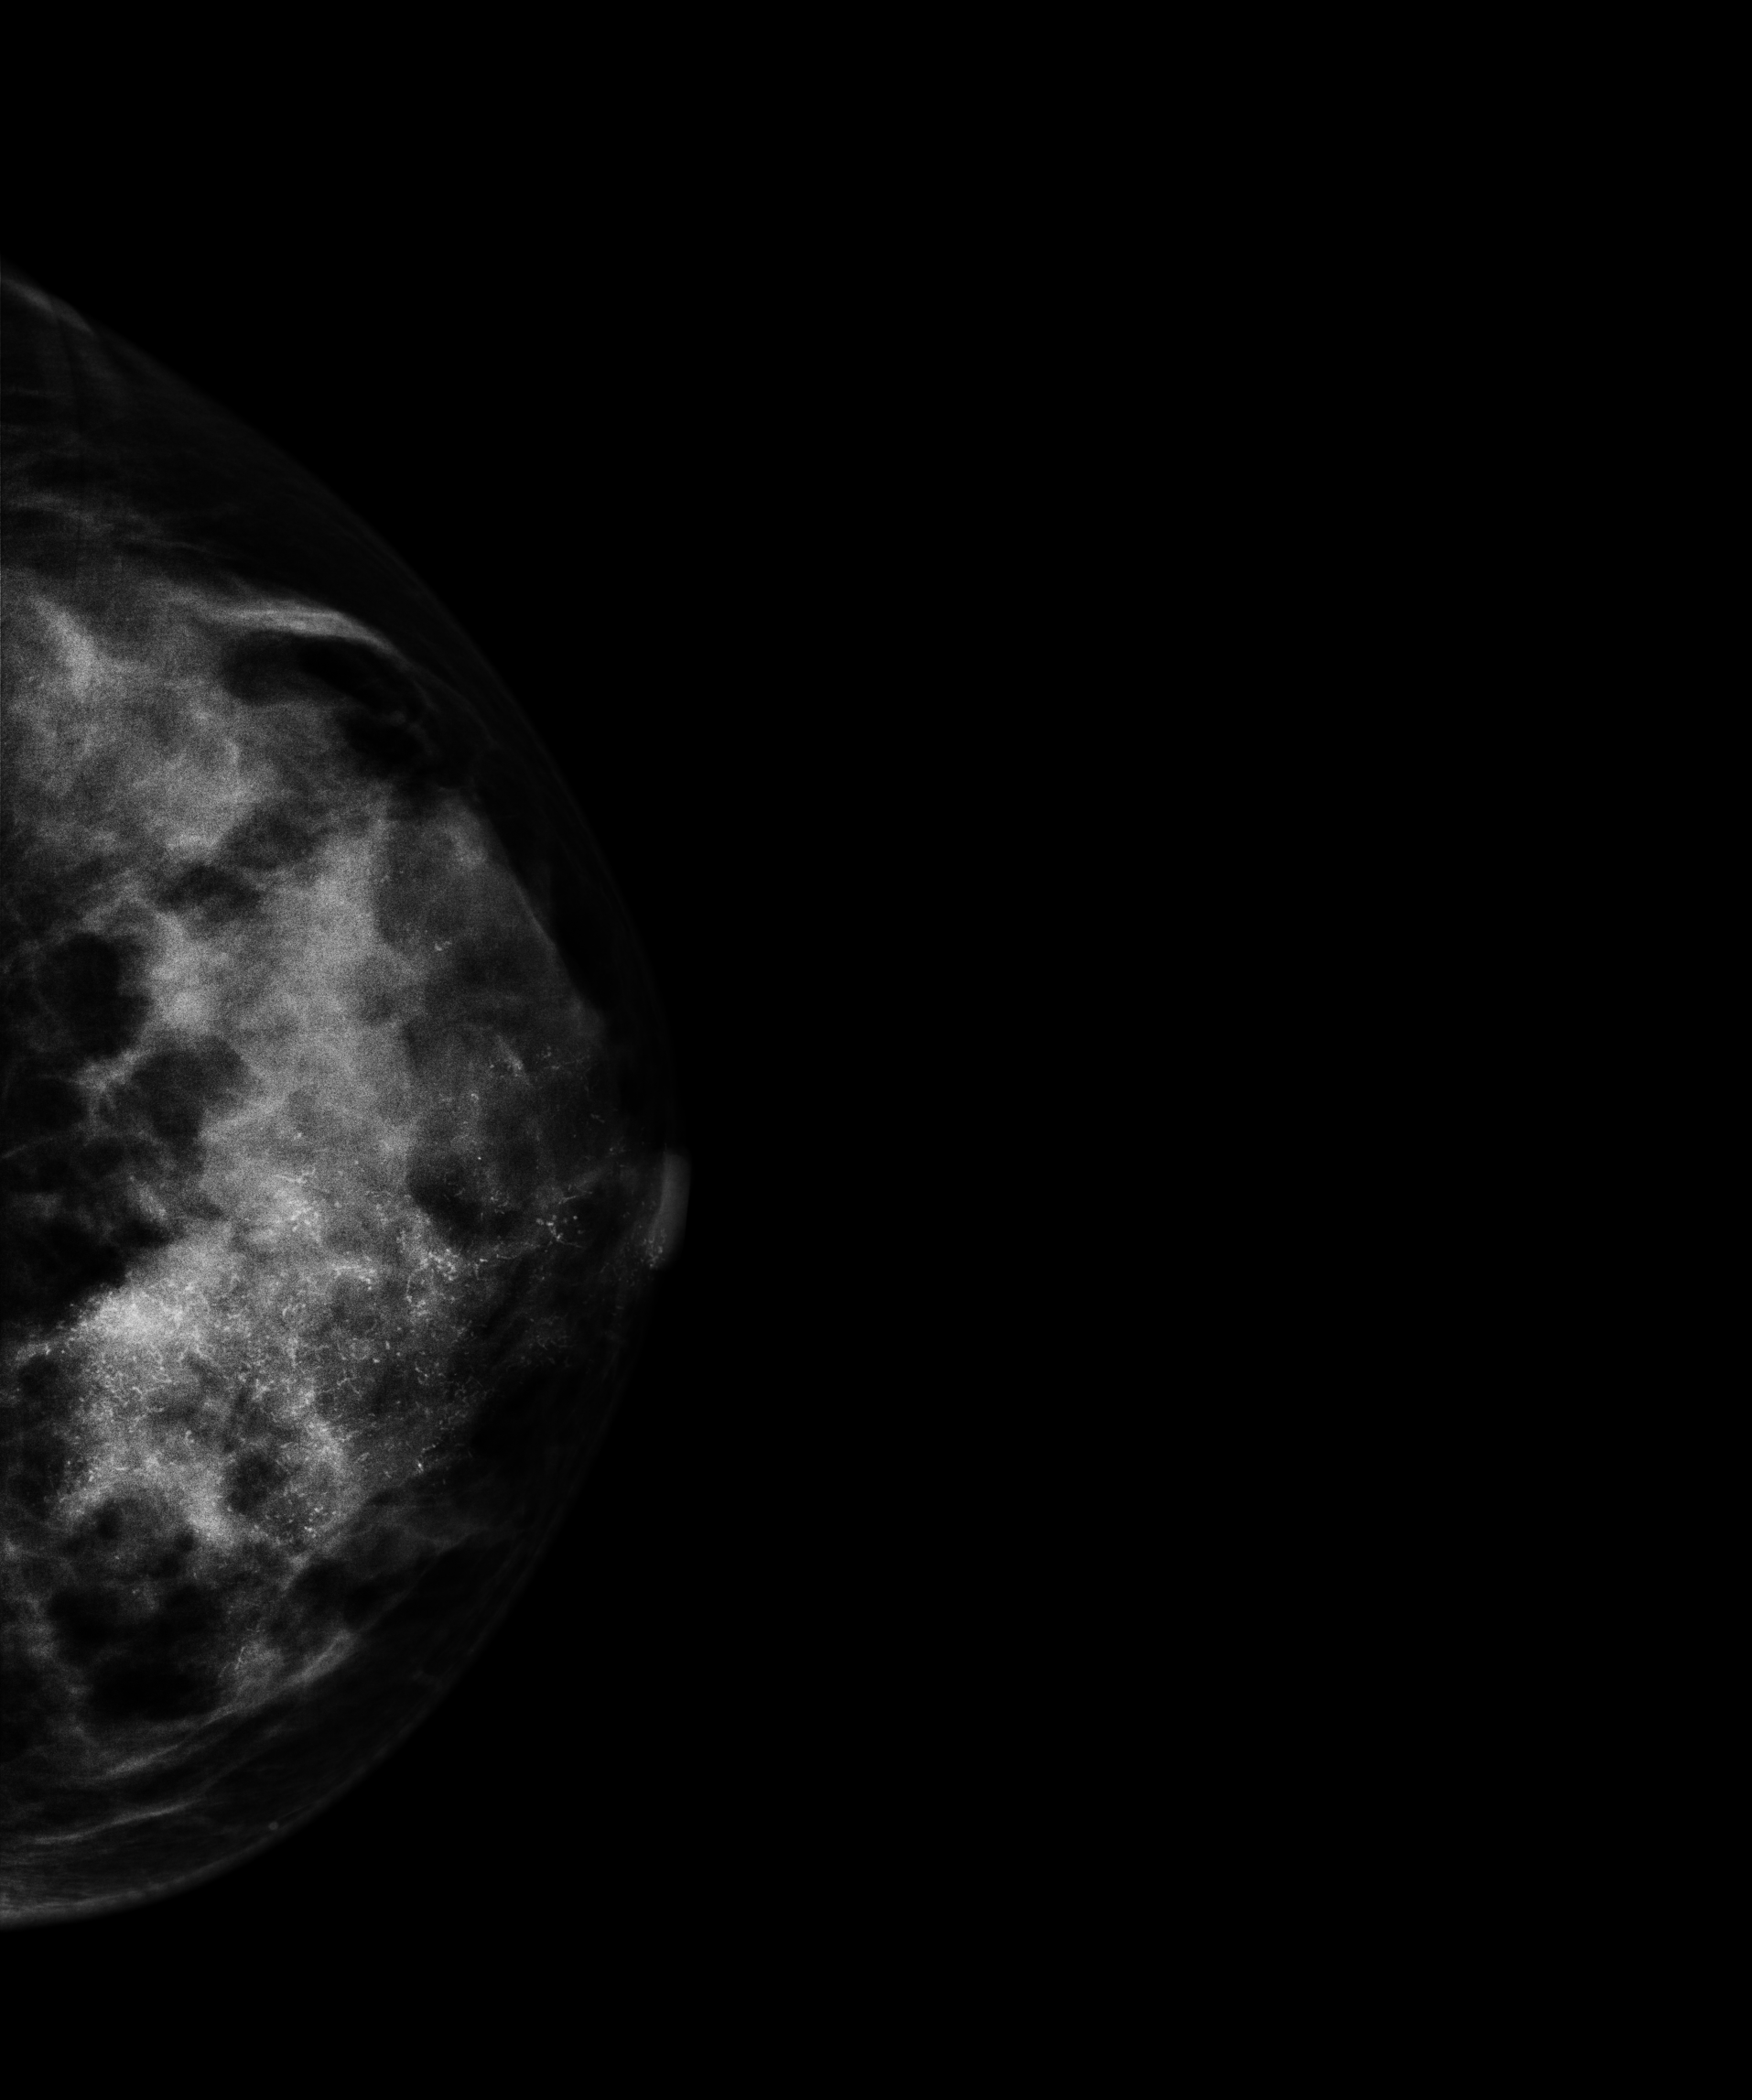
Mammogram — left cranio-caudal. Patient age 27.
This breast has calcifications, pathology-confirmed malignant.